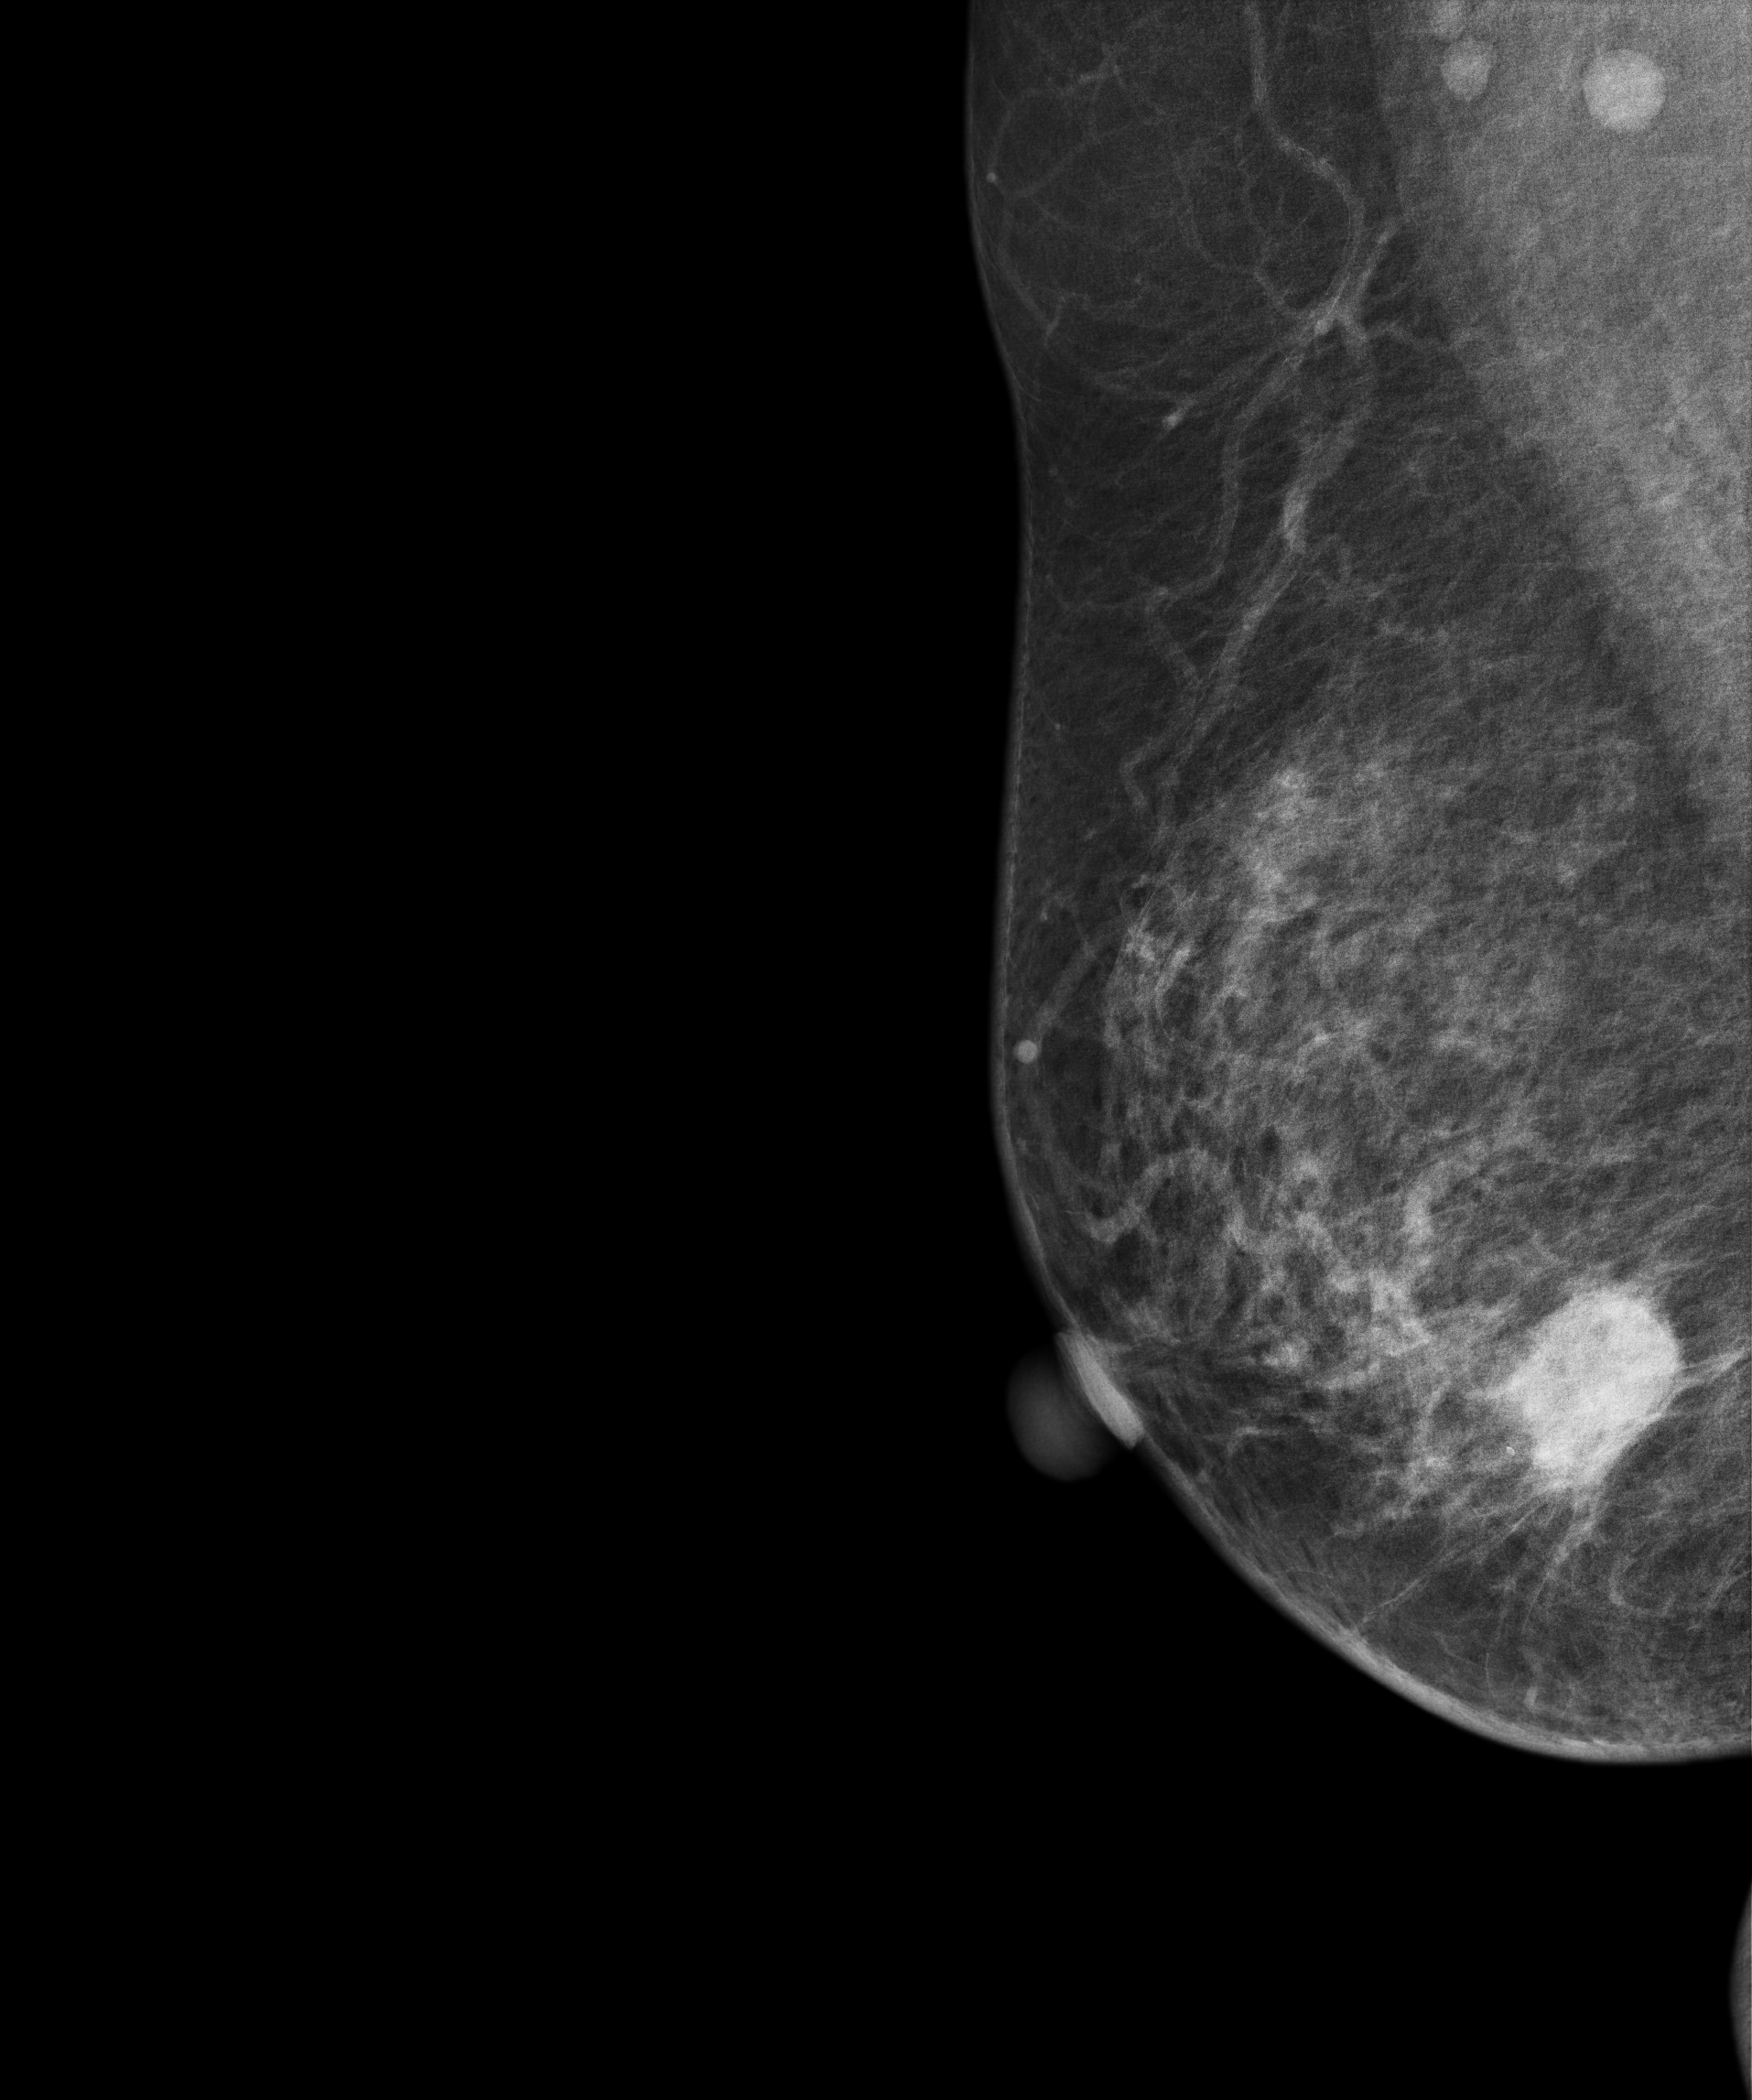
Digital mammography. Right breast, MLO projection. 62 y/o patient.
This breast has a mass, pathology-confirmed malignant.